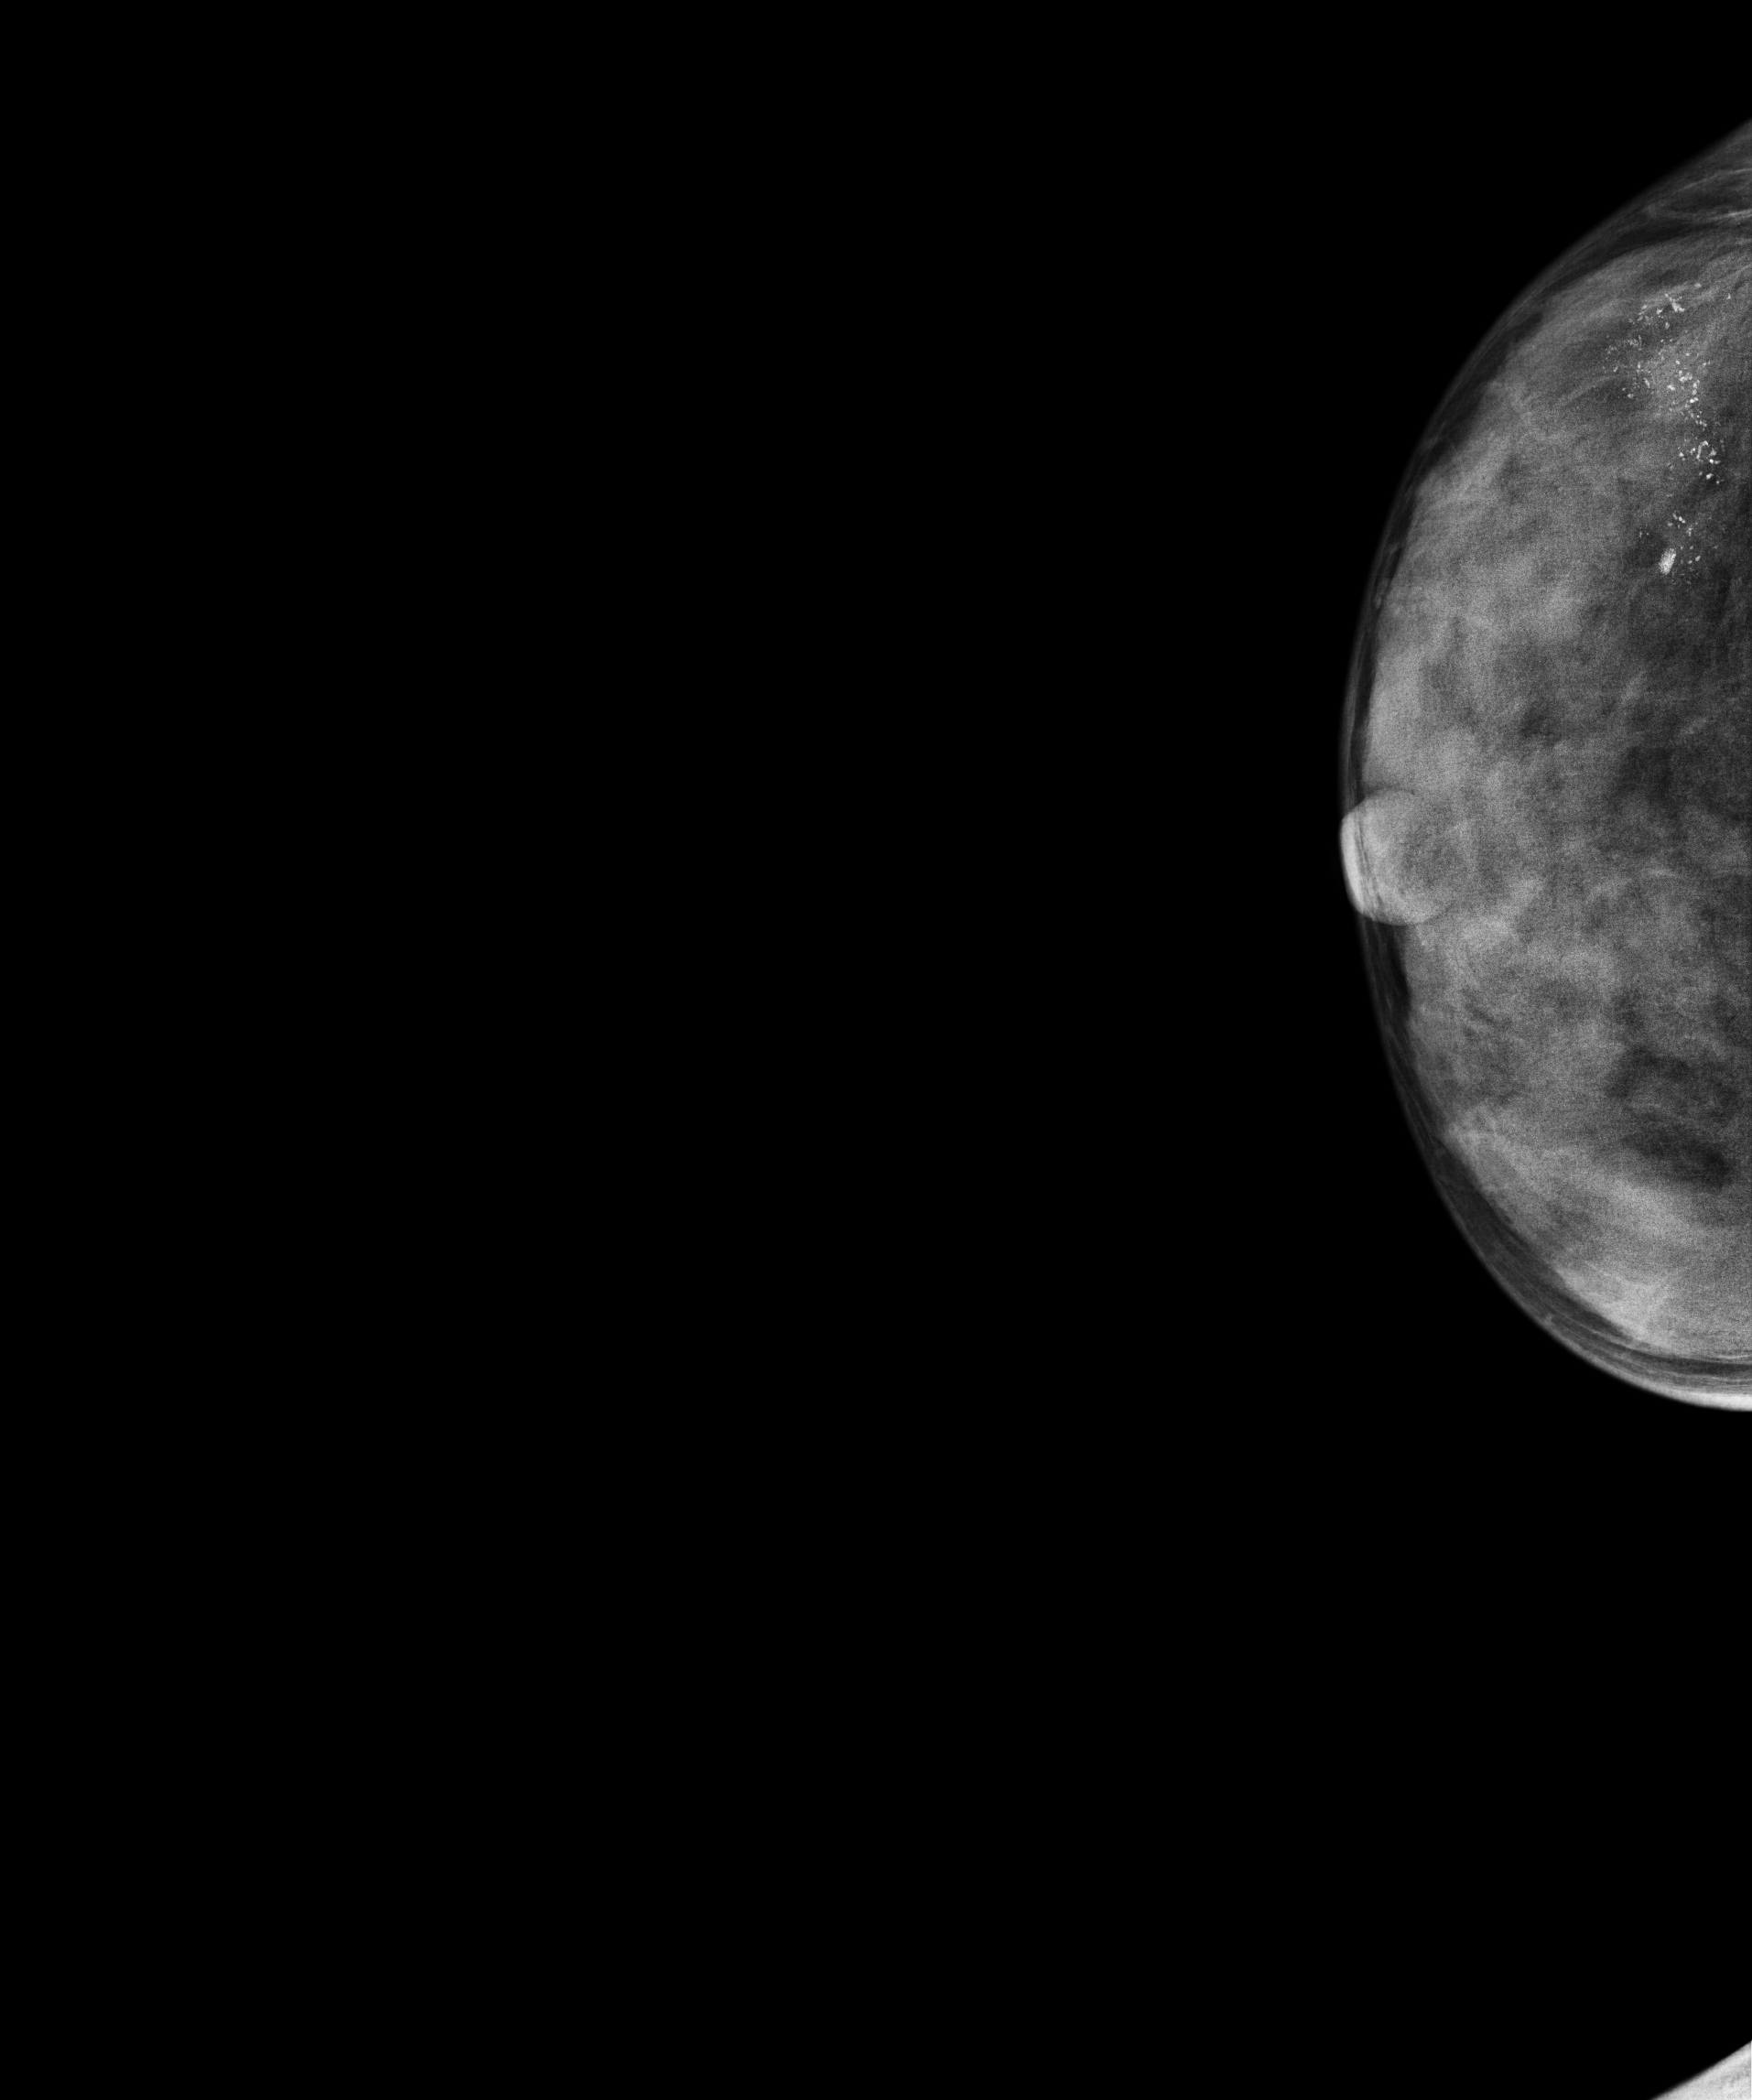
Mammogram — right CC. 35 y/o patient.
This breast has calcifications, pathology-confirmed malignant. Molecular subtype: triple-negative.